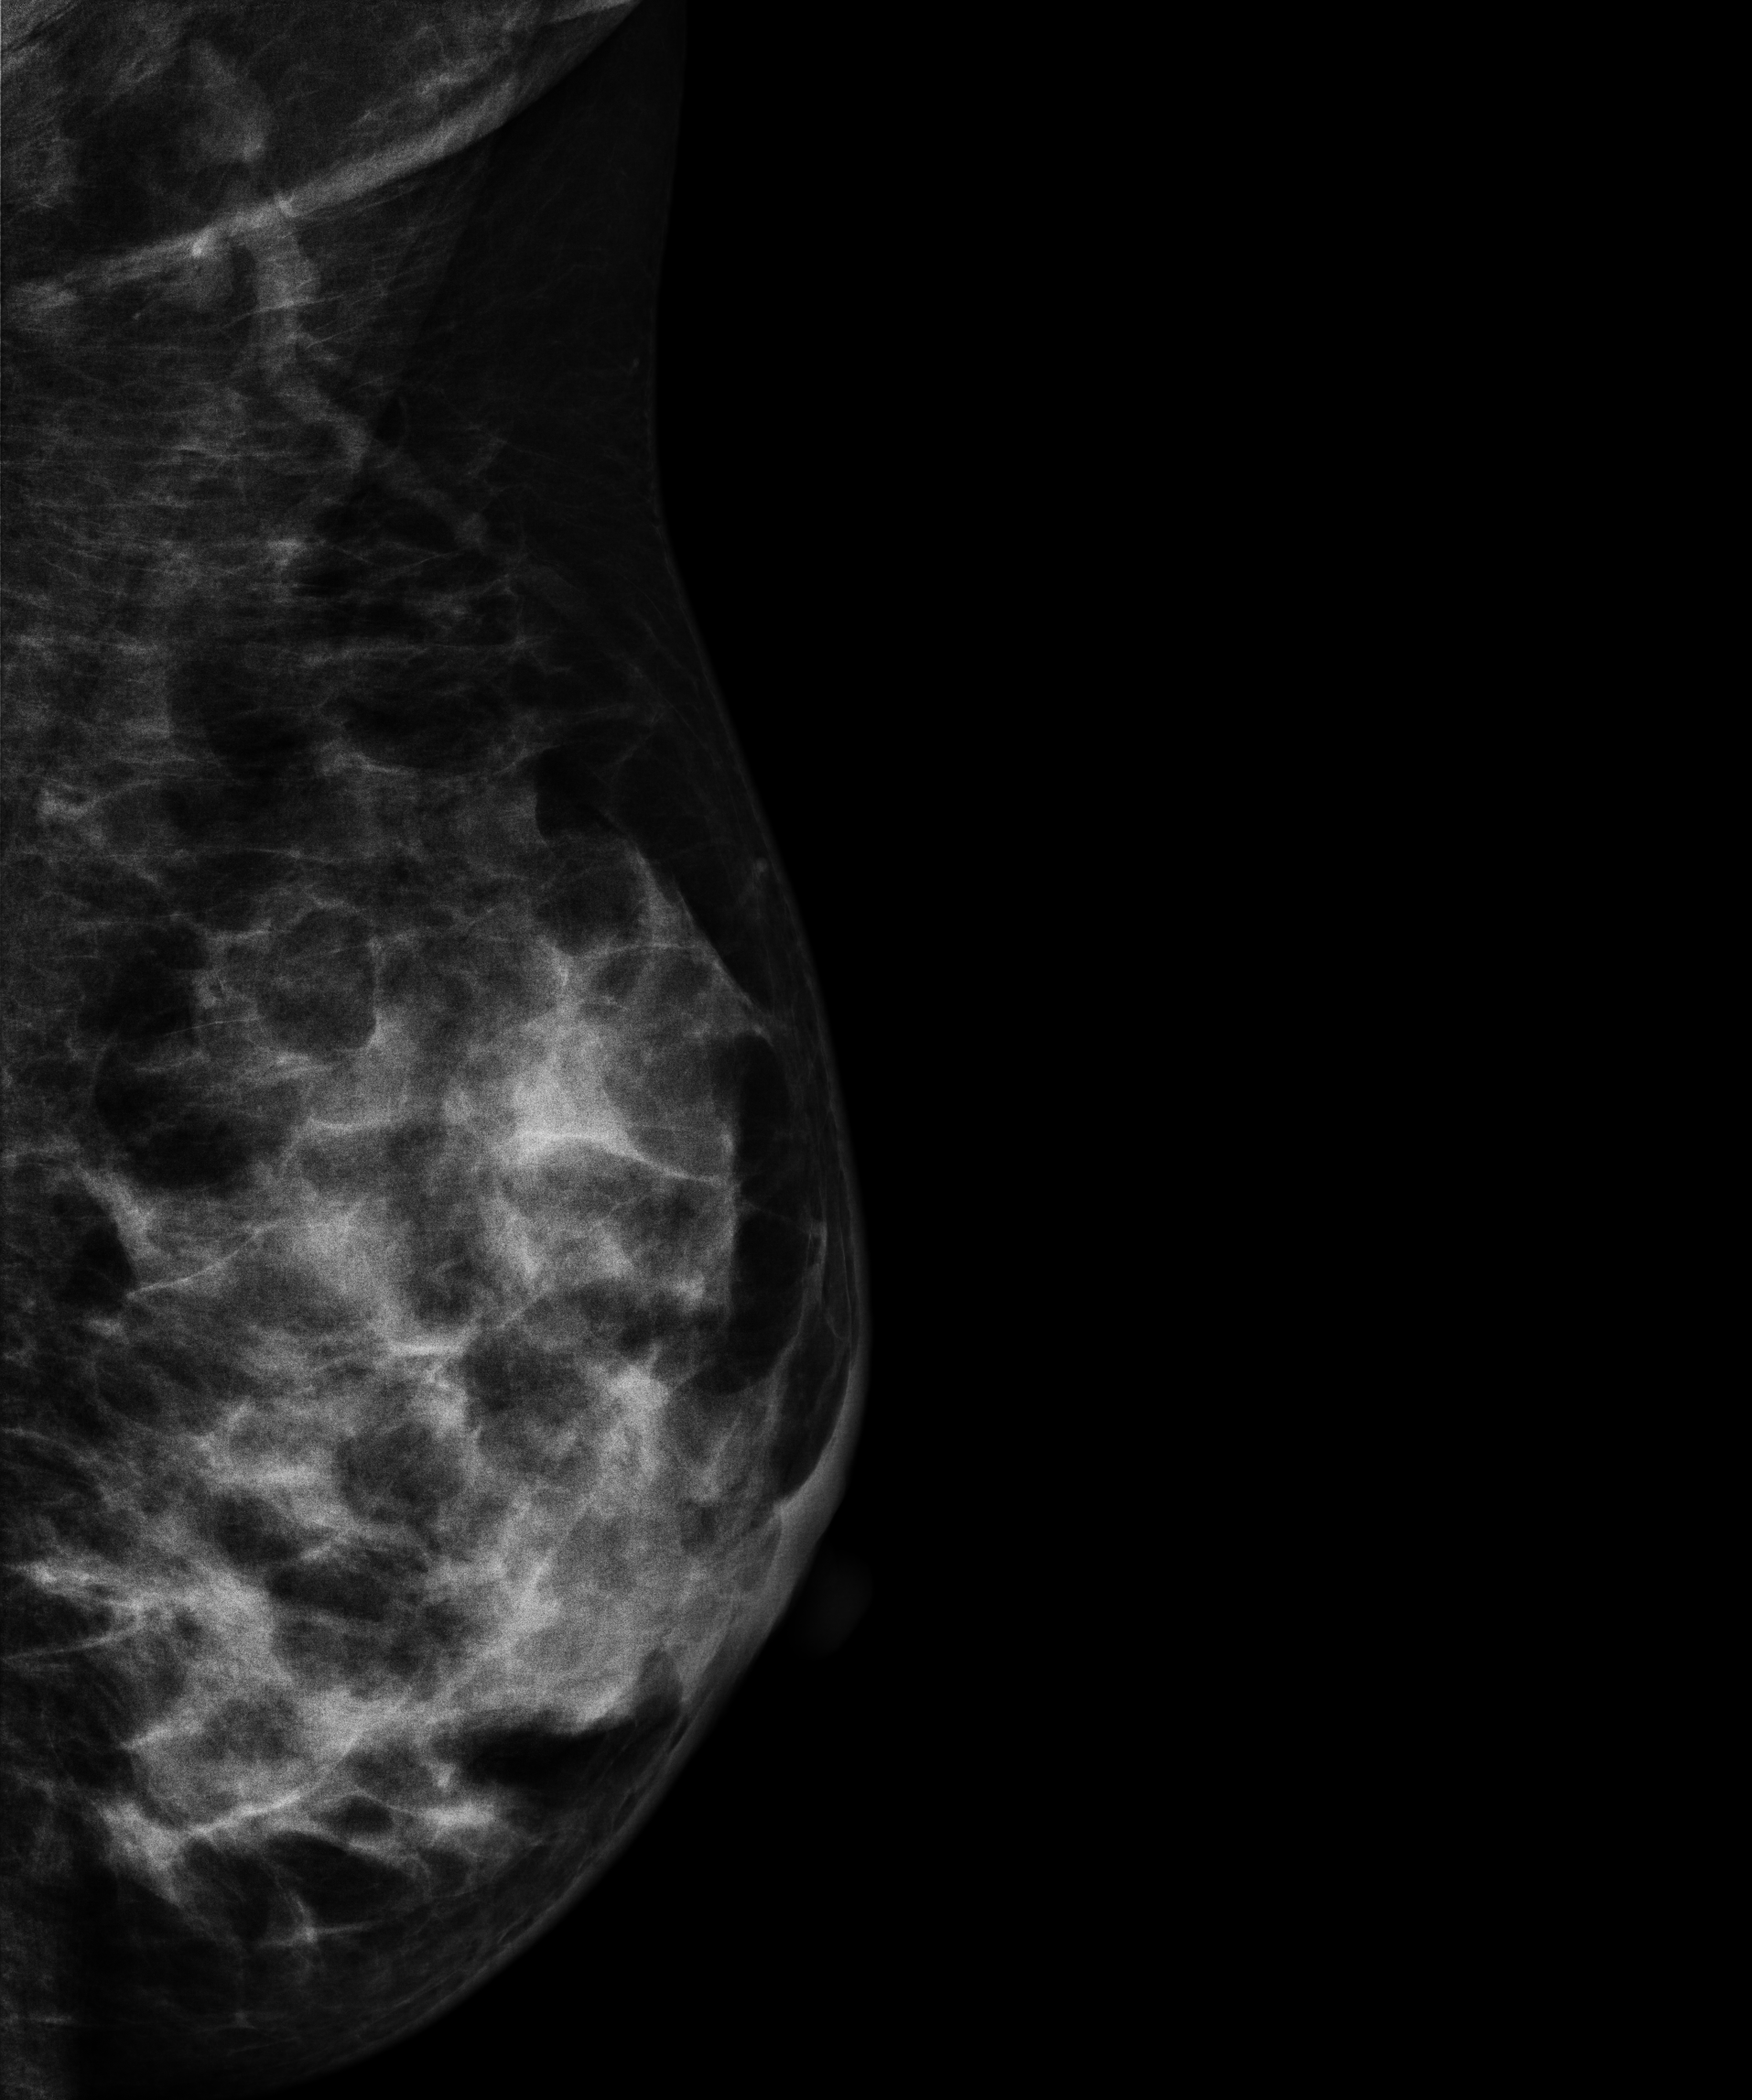
Left-breast mammogram, MLO. 54 y/o patient.
Contralateral breast — no documented abnormality on this side.